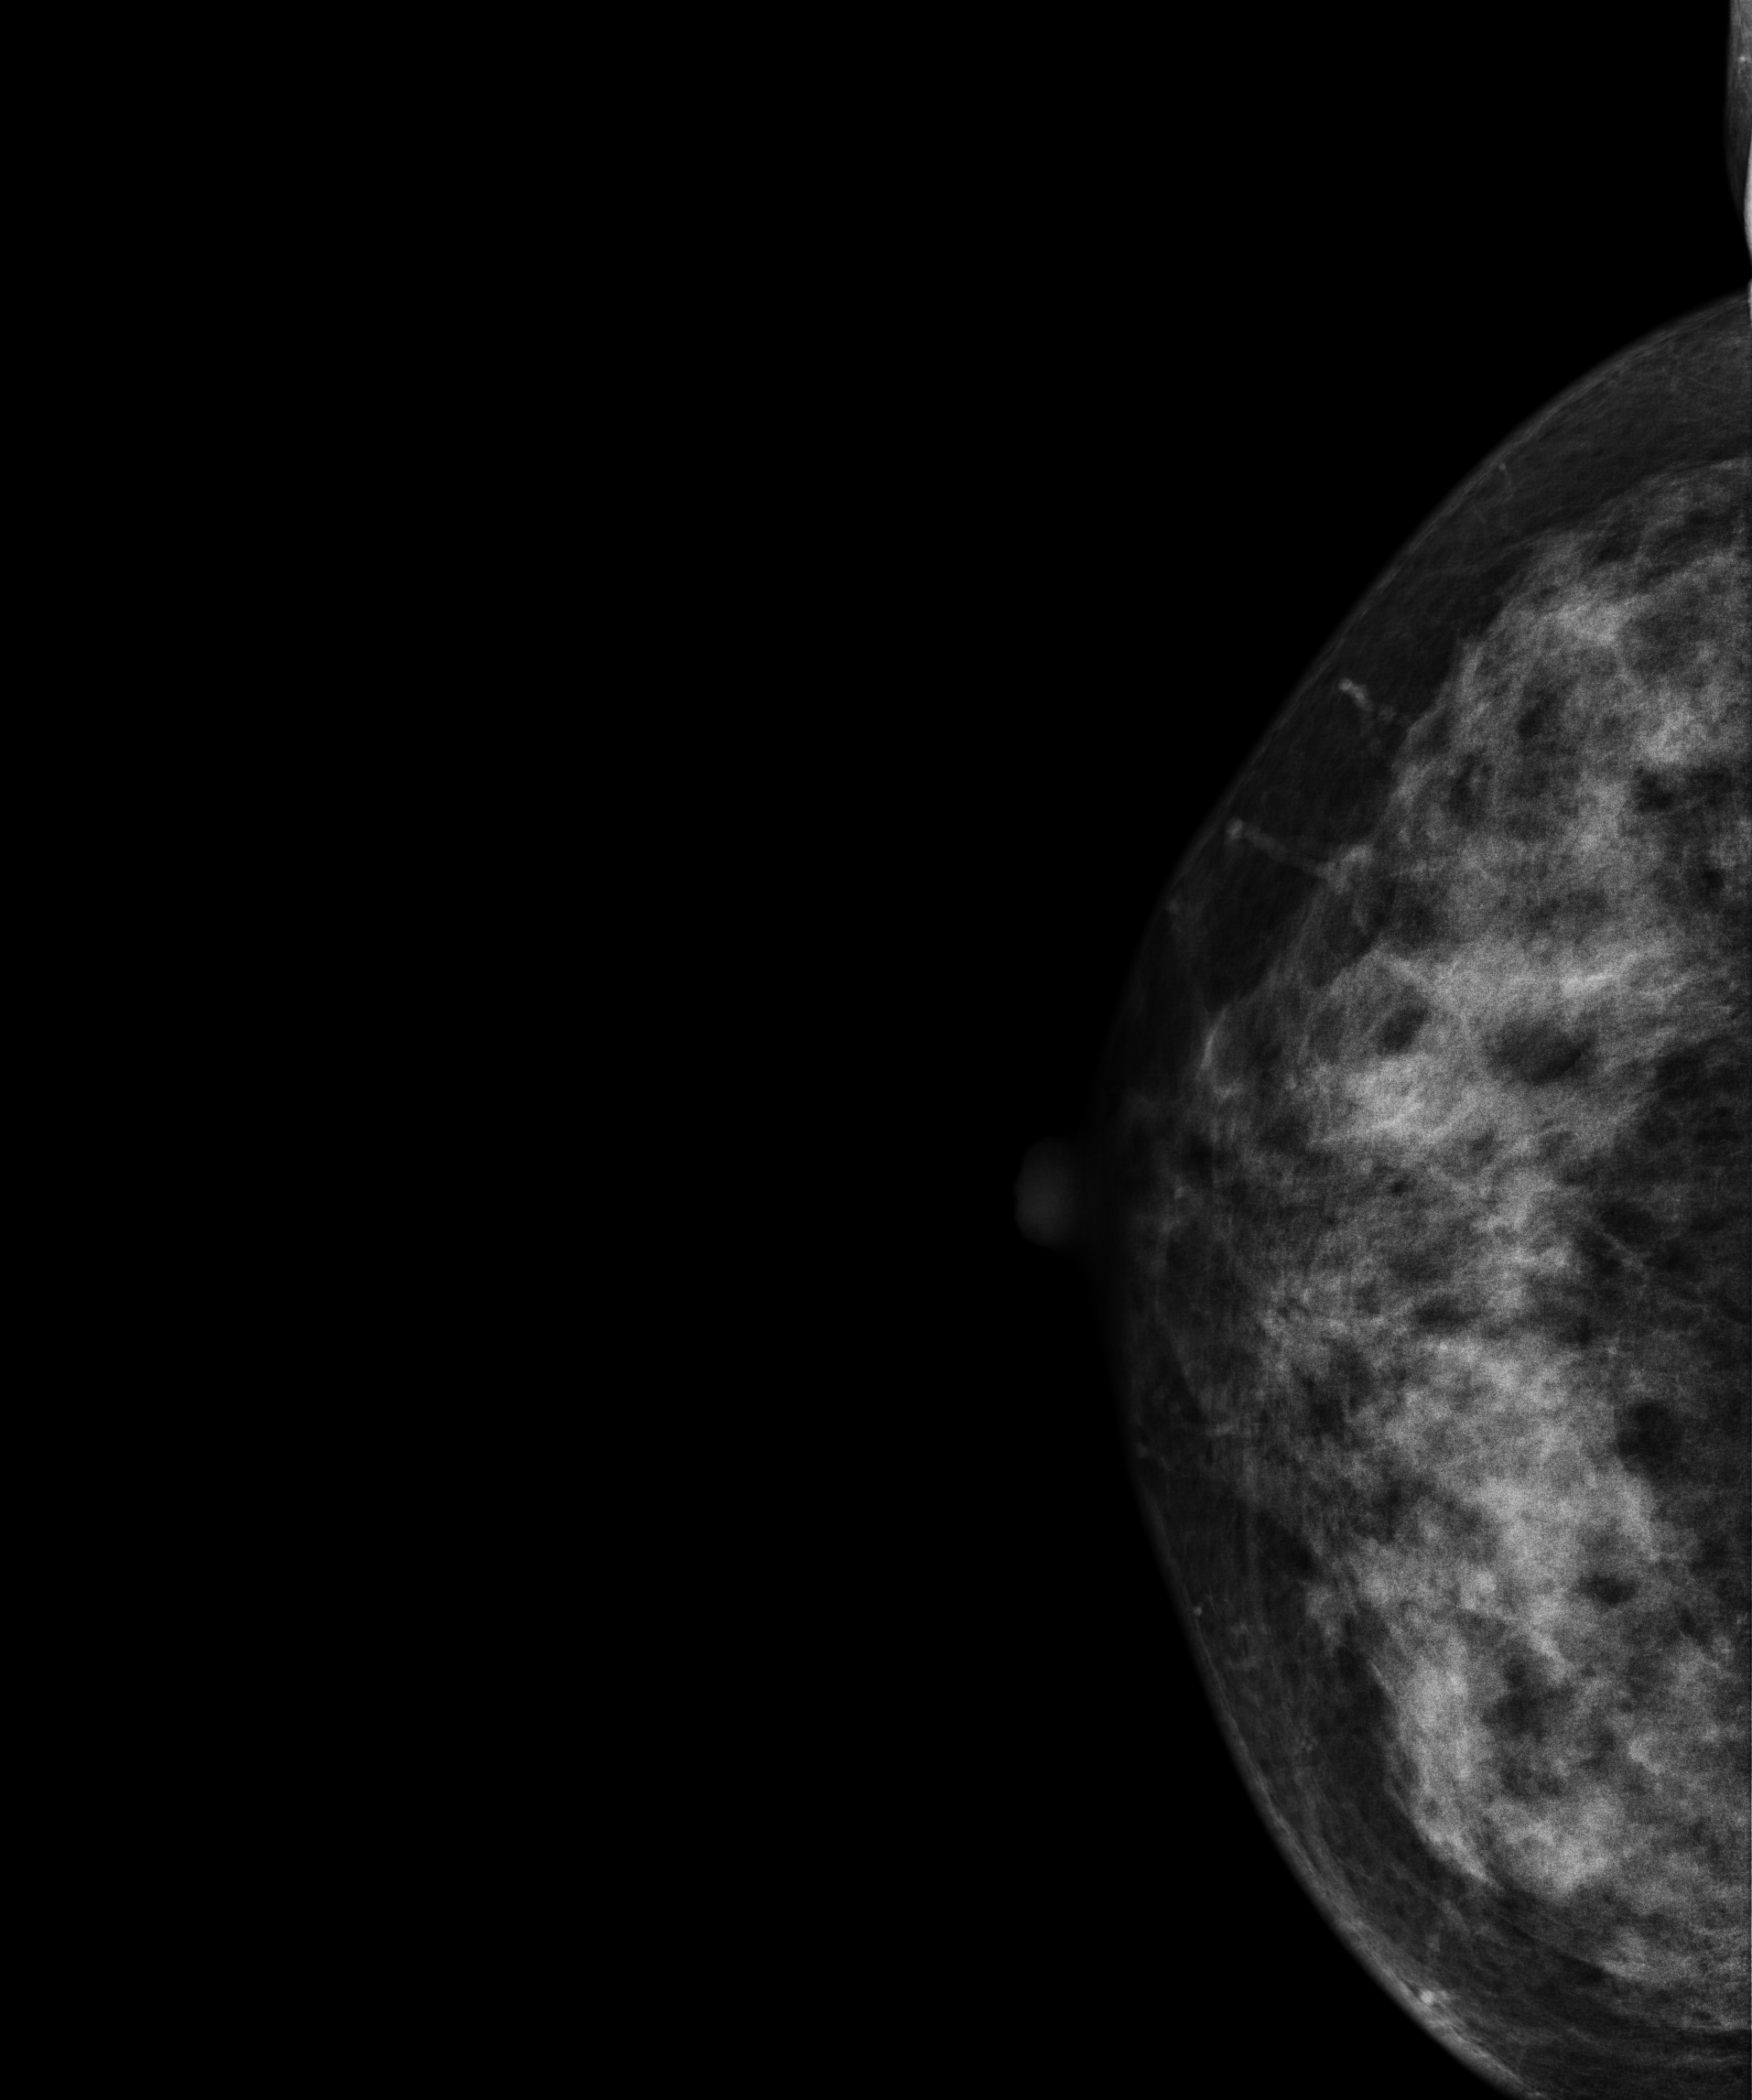
Mammogram, right breast, CC view. 43 y/o patient.
Contralateral breast — no documented abnormality on this side.